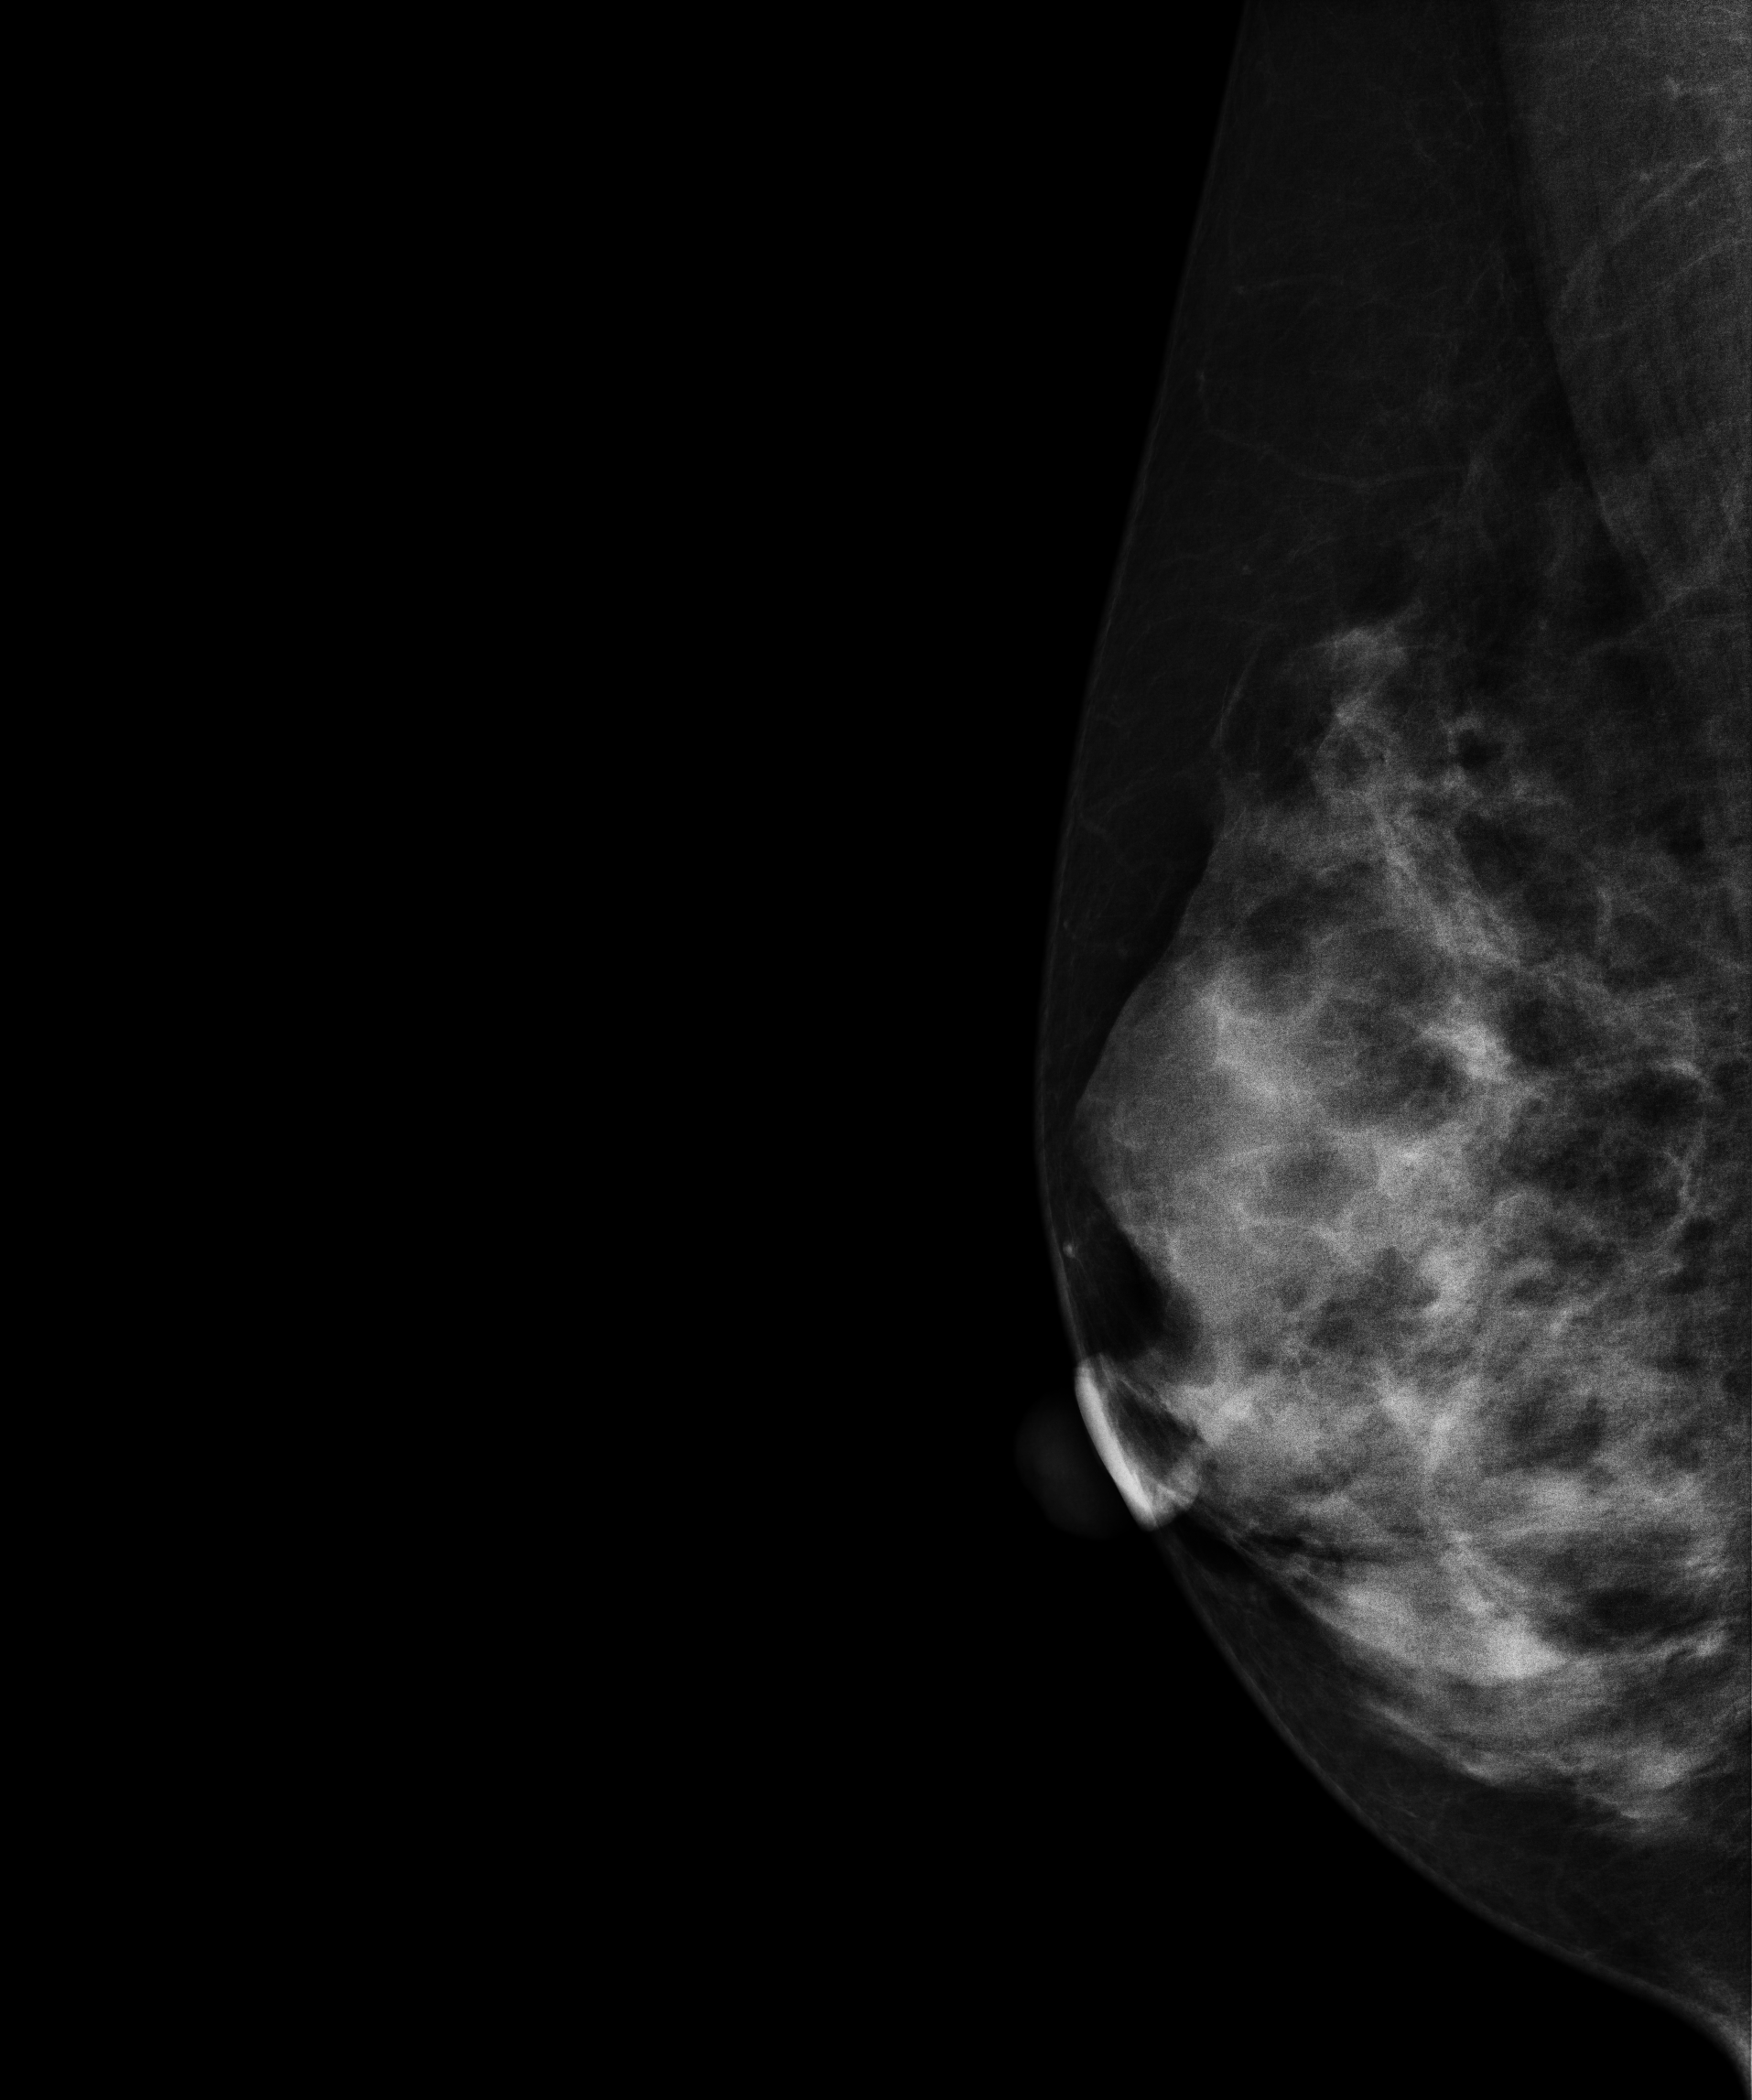
Medio-lateral oblique mammogram of the right breast. 45 y/o patient.
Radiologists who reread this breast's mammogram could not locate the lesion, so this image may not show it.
This breast has a mass, histologically confirmed benign.